Digital mammography. Left breast, CC projection. 67 y/o patient.
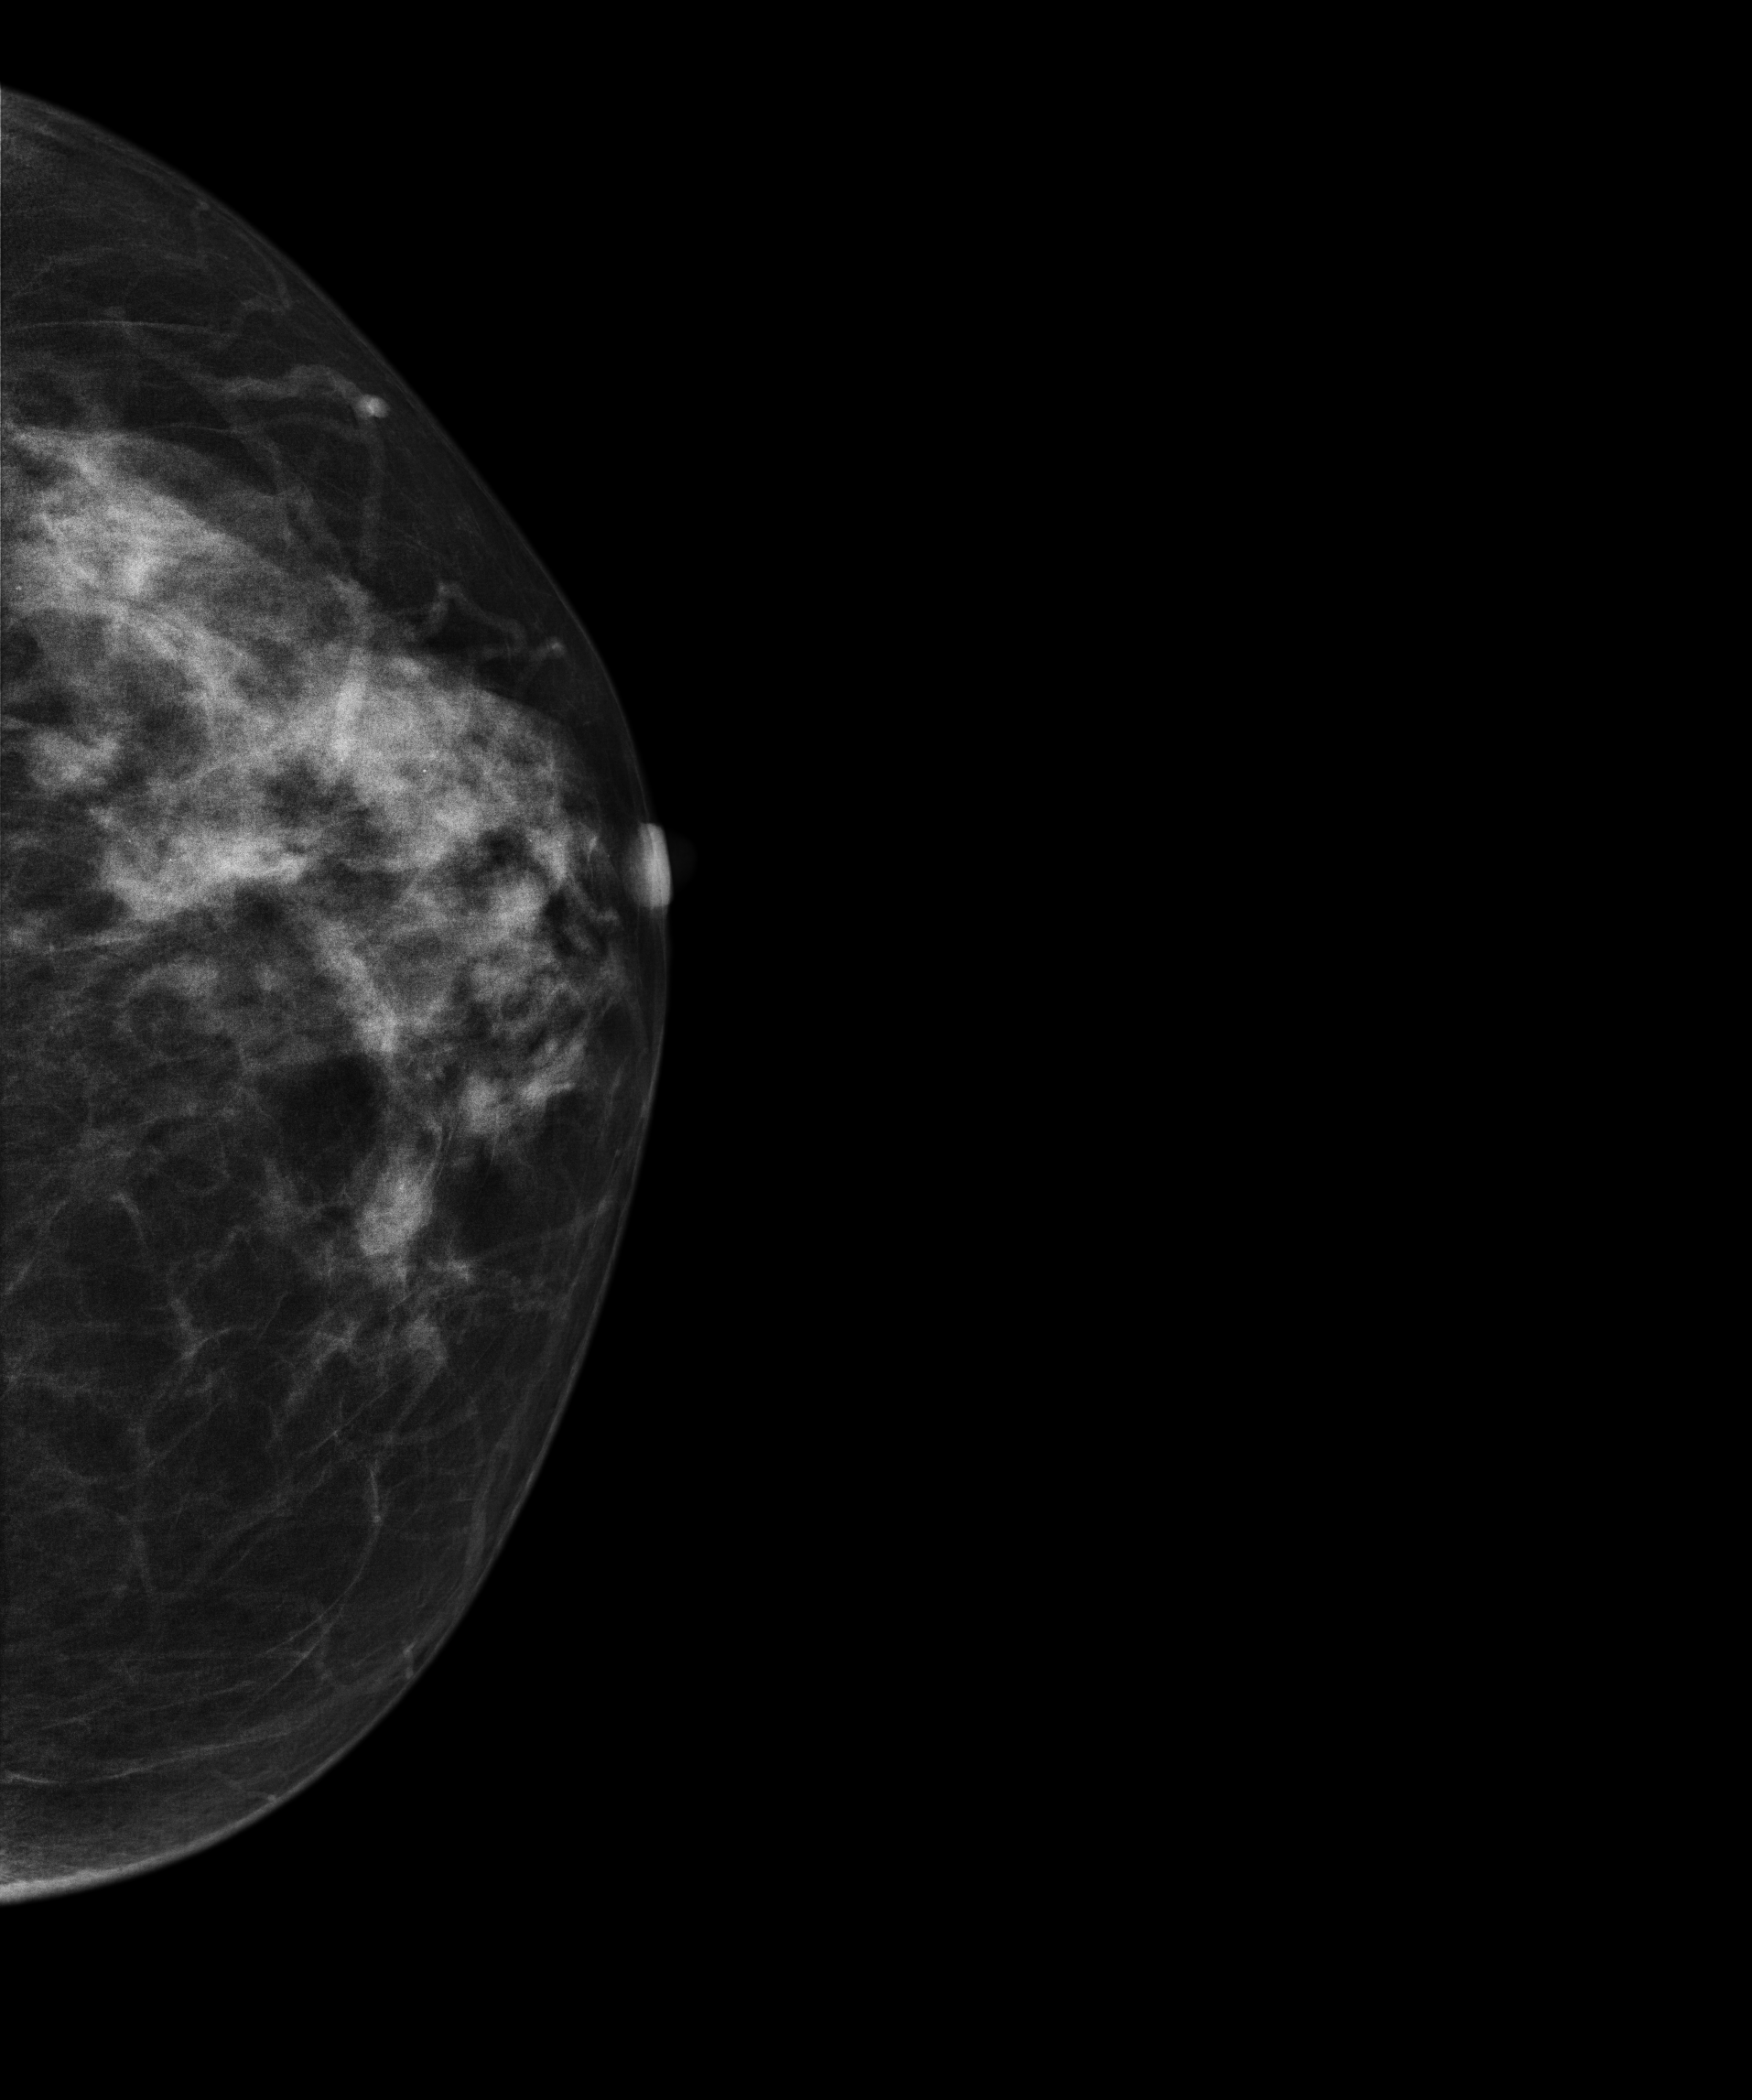
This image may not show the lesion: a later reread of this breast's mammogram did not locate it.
This breast has a mass, histologically confirmed benign.